Mammogram — left CC. Patient age 42.
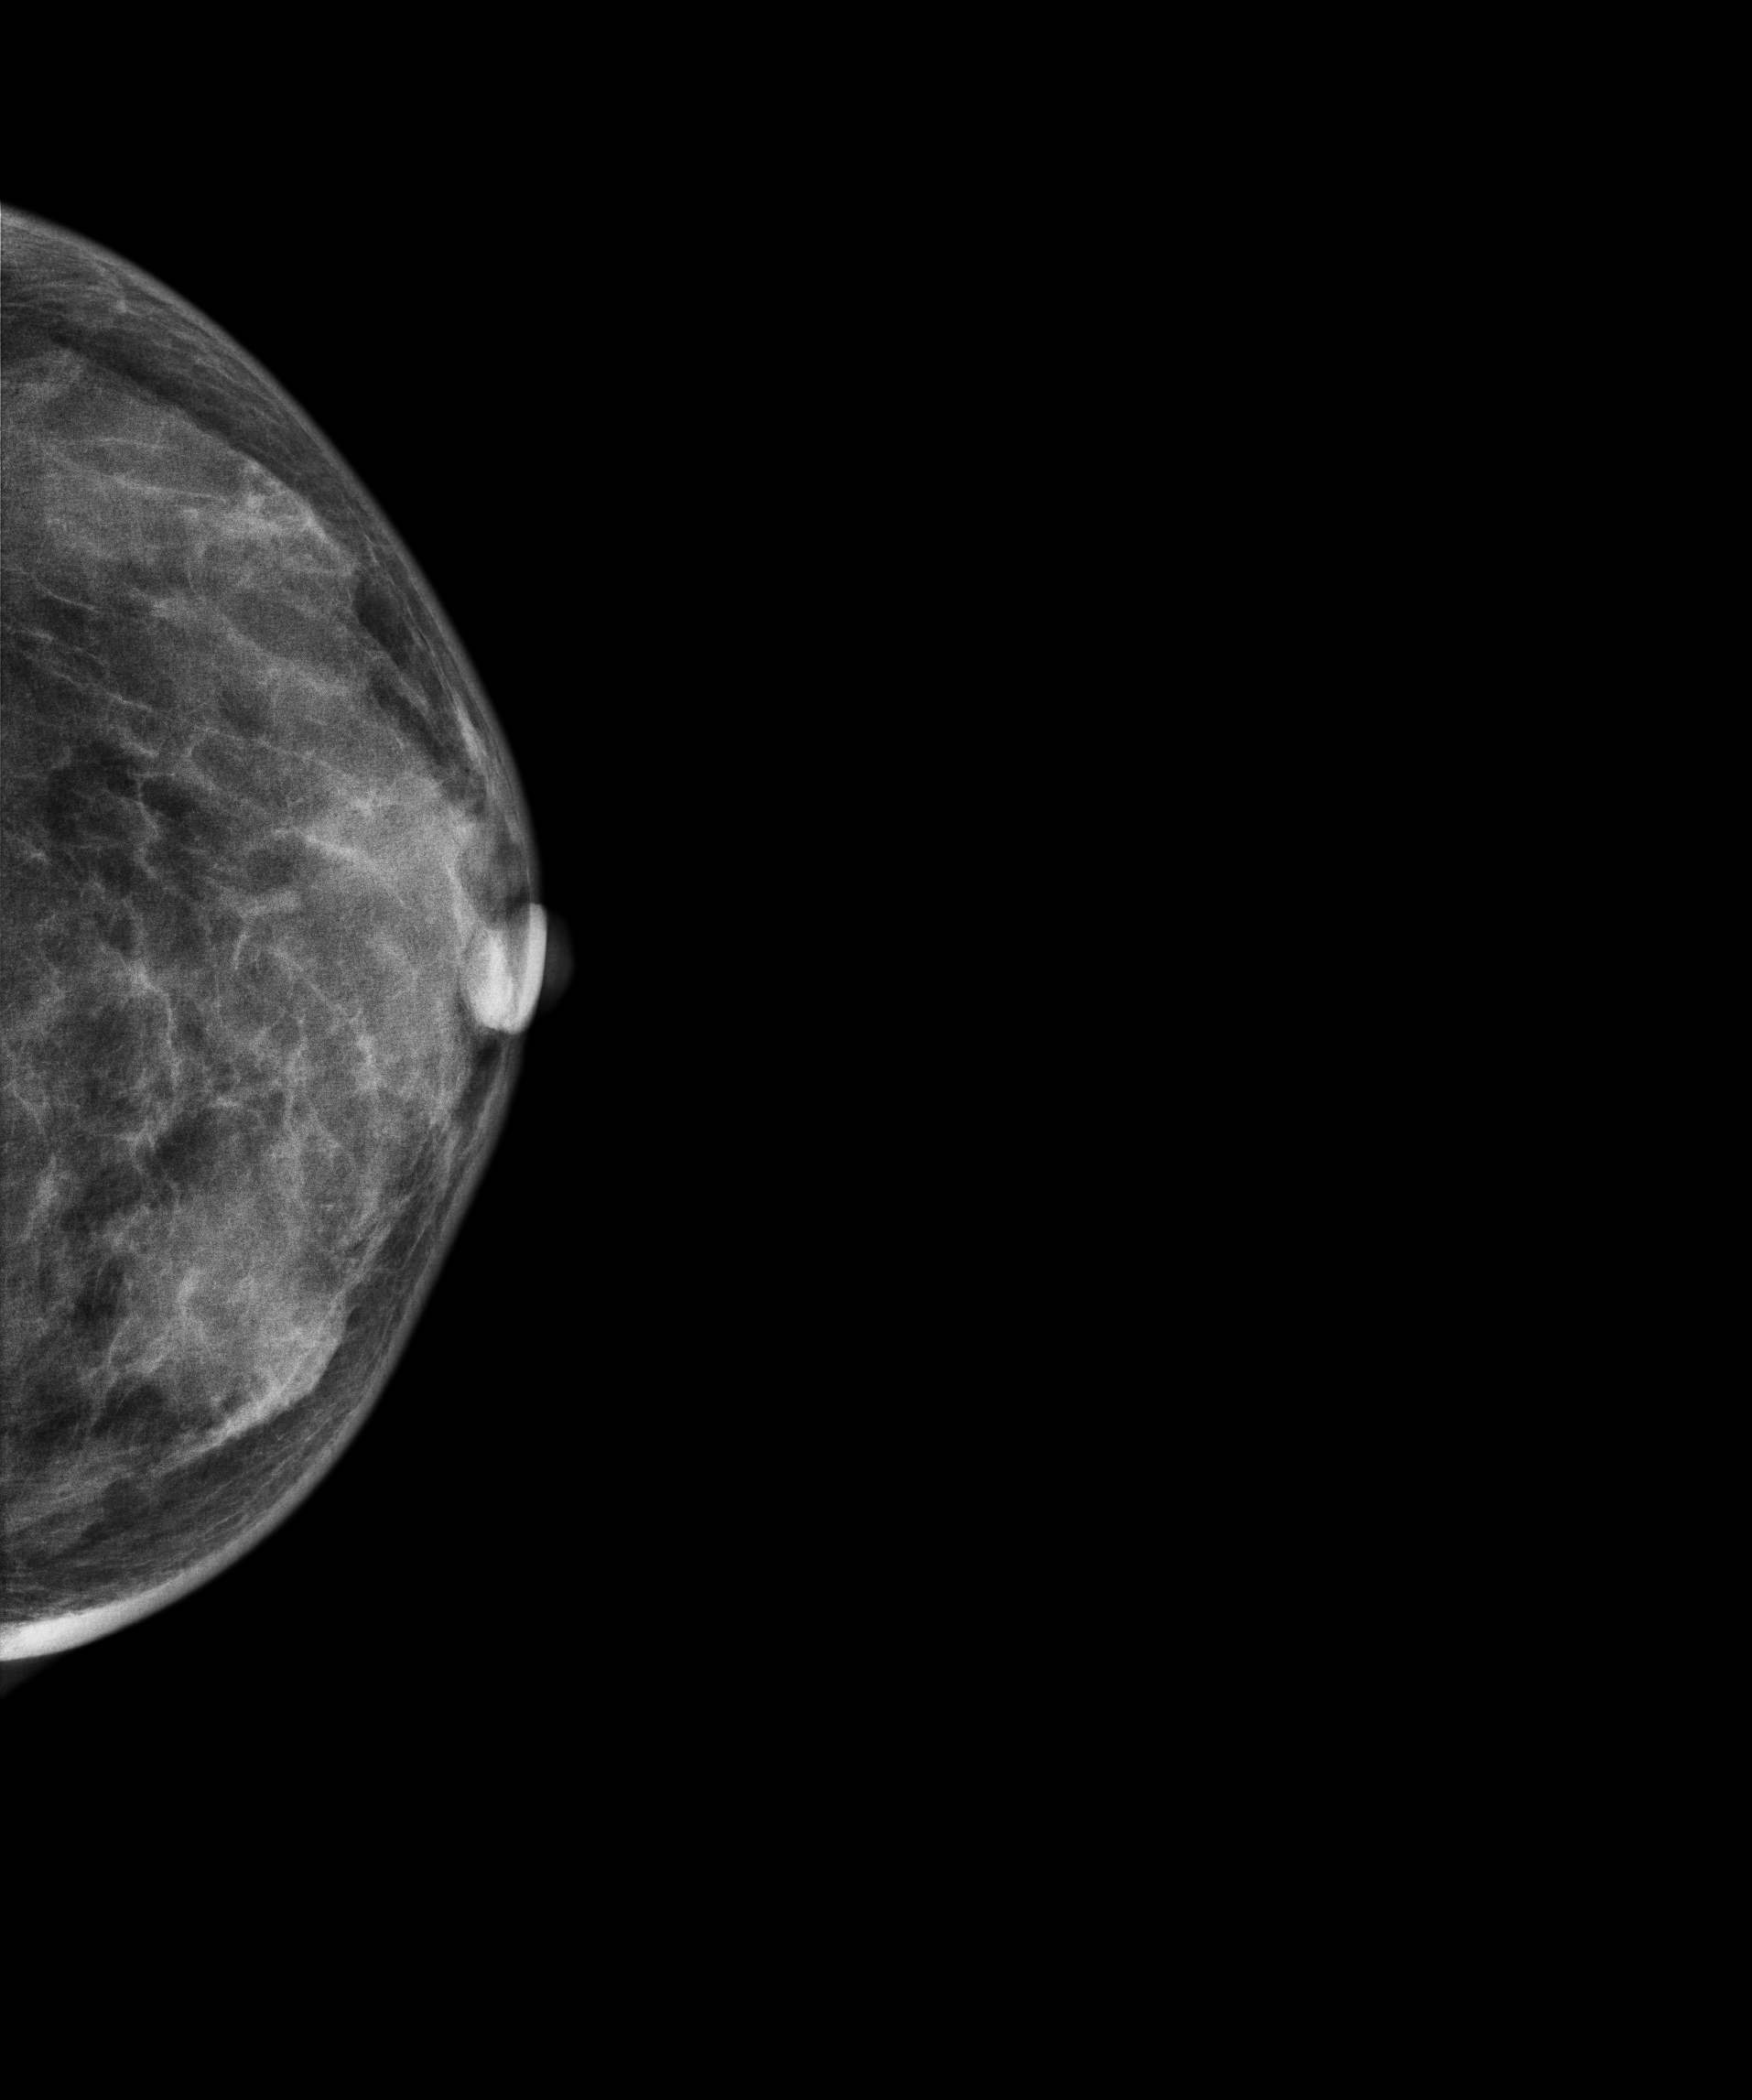
This breast has a mass, biopsy-proven malignant.